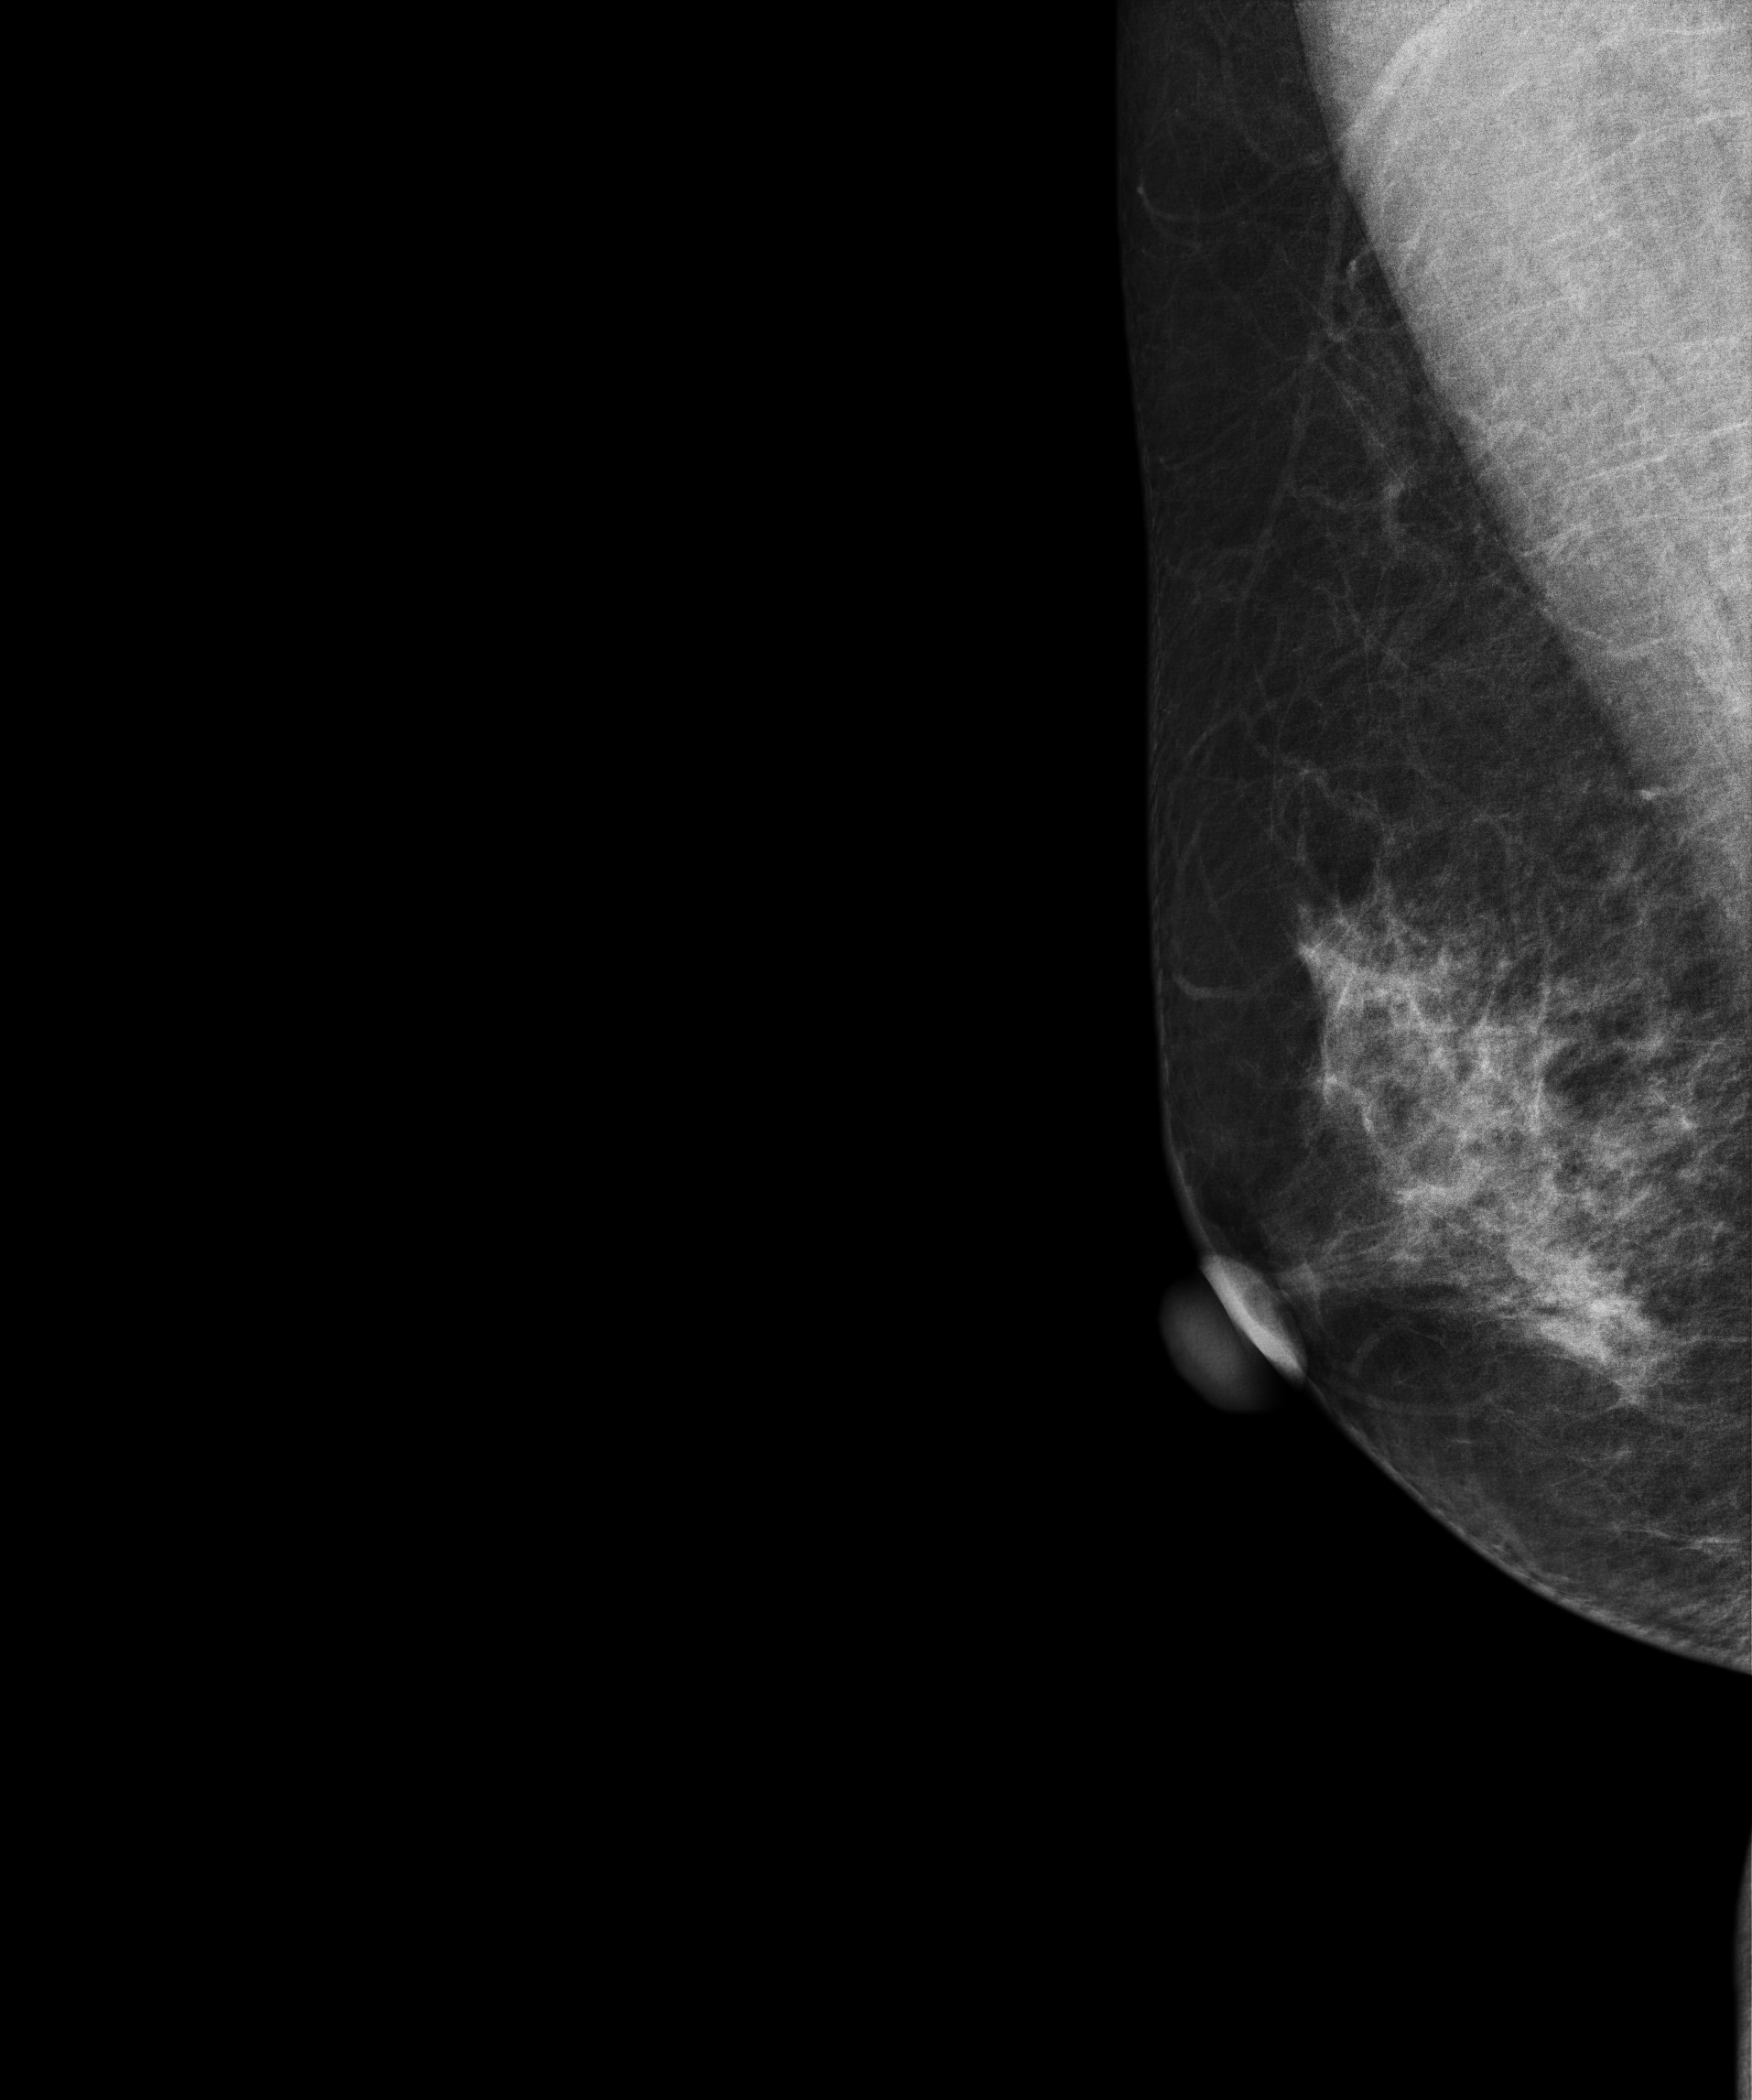
Mammogram, right breast, medio-lateral oblique view. Patient age 57.
Contralateral breast — no documented abnormality on this side.